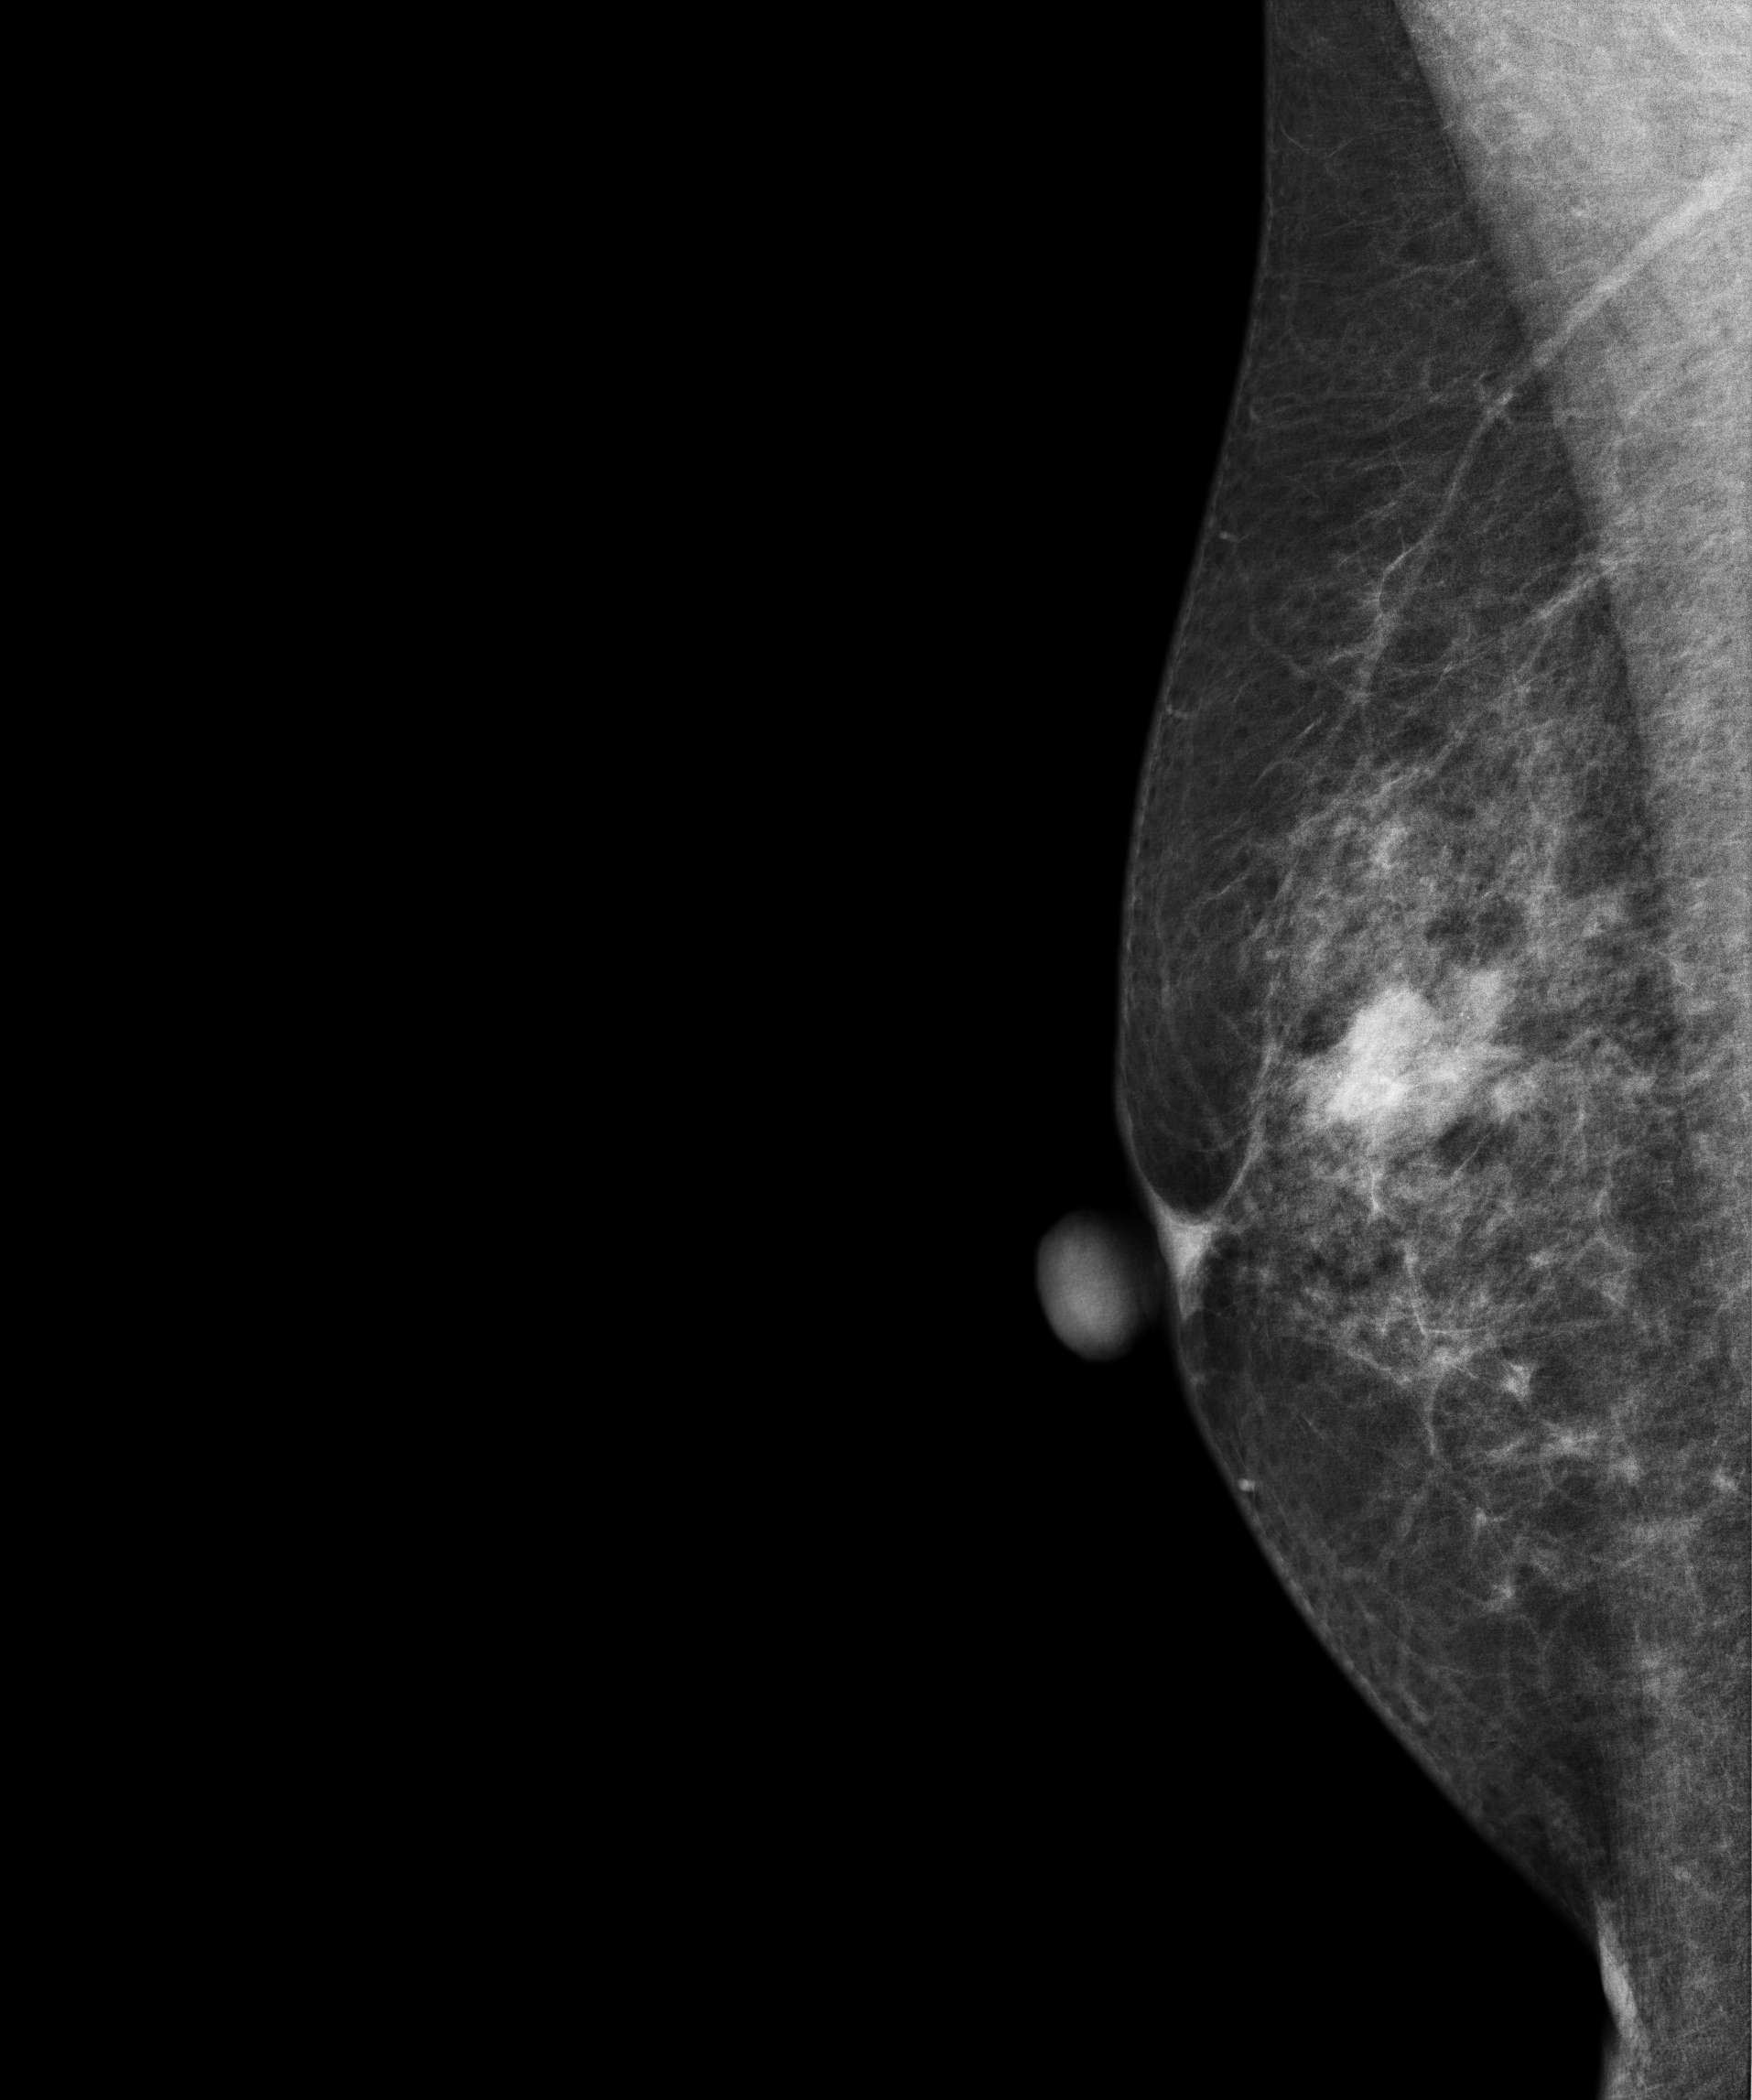
Mammogram, right breast, MLO view. 58-year-old patient.
This breast has a mass and calcifications, biopsy-proven malignant. Molecular subtype: luminal B.